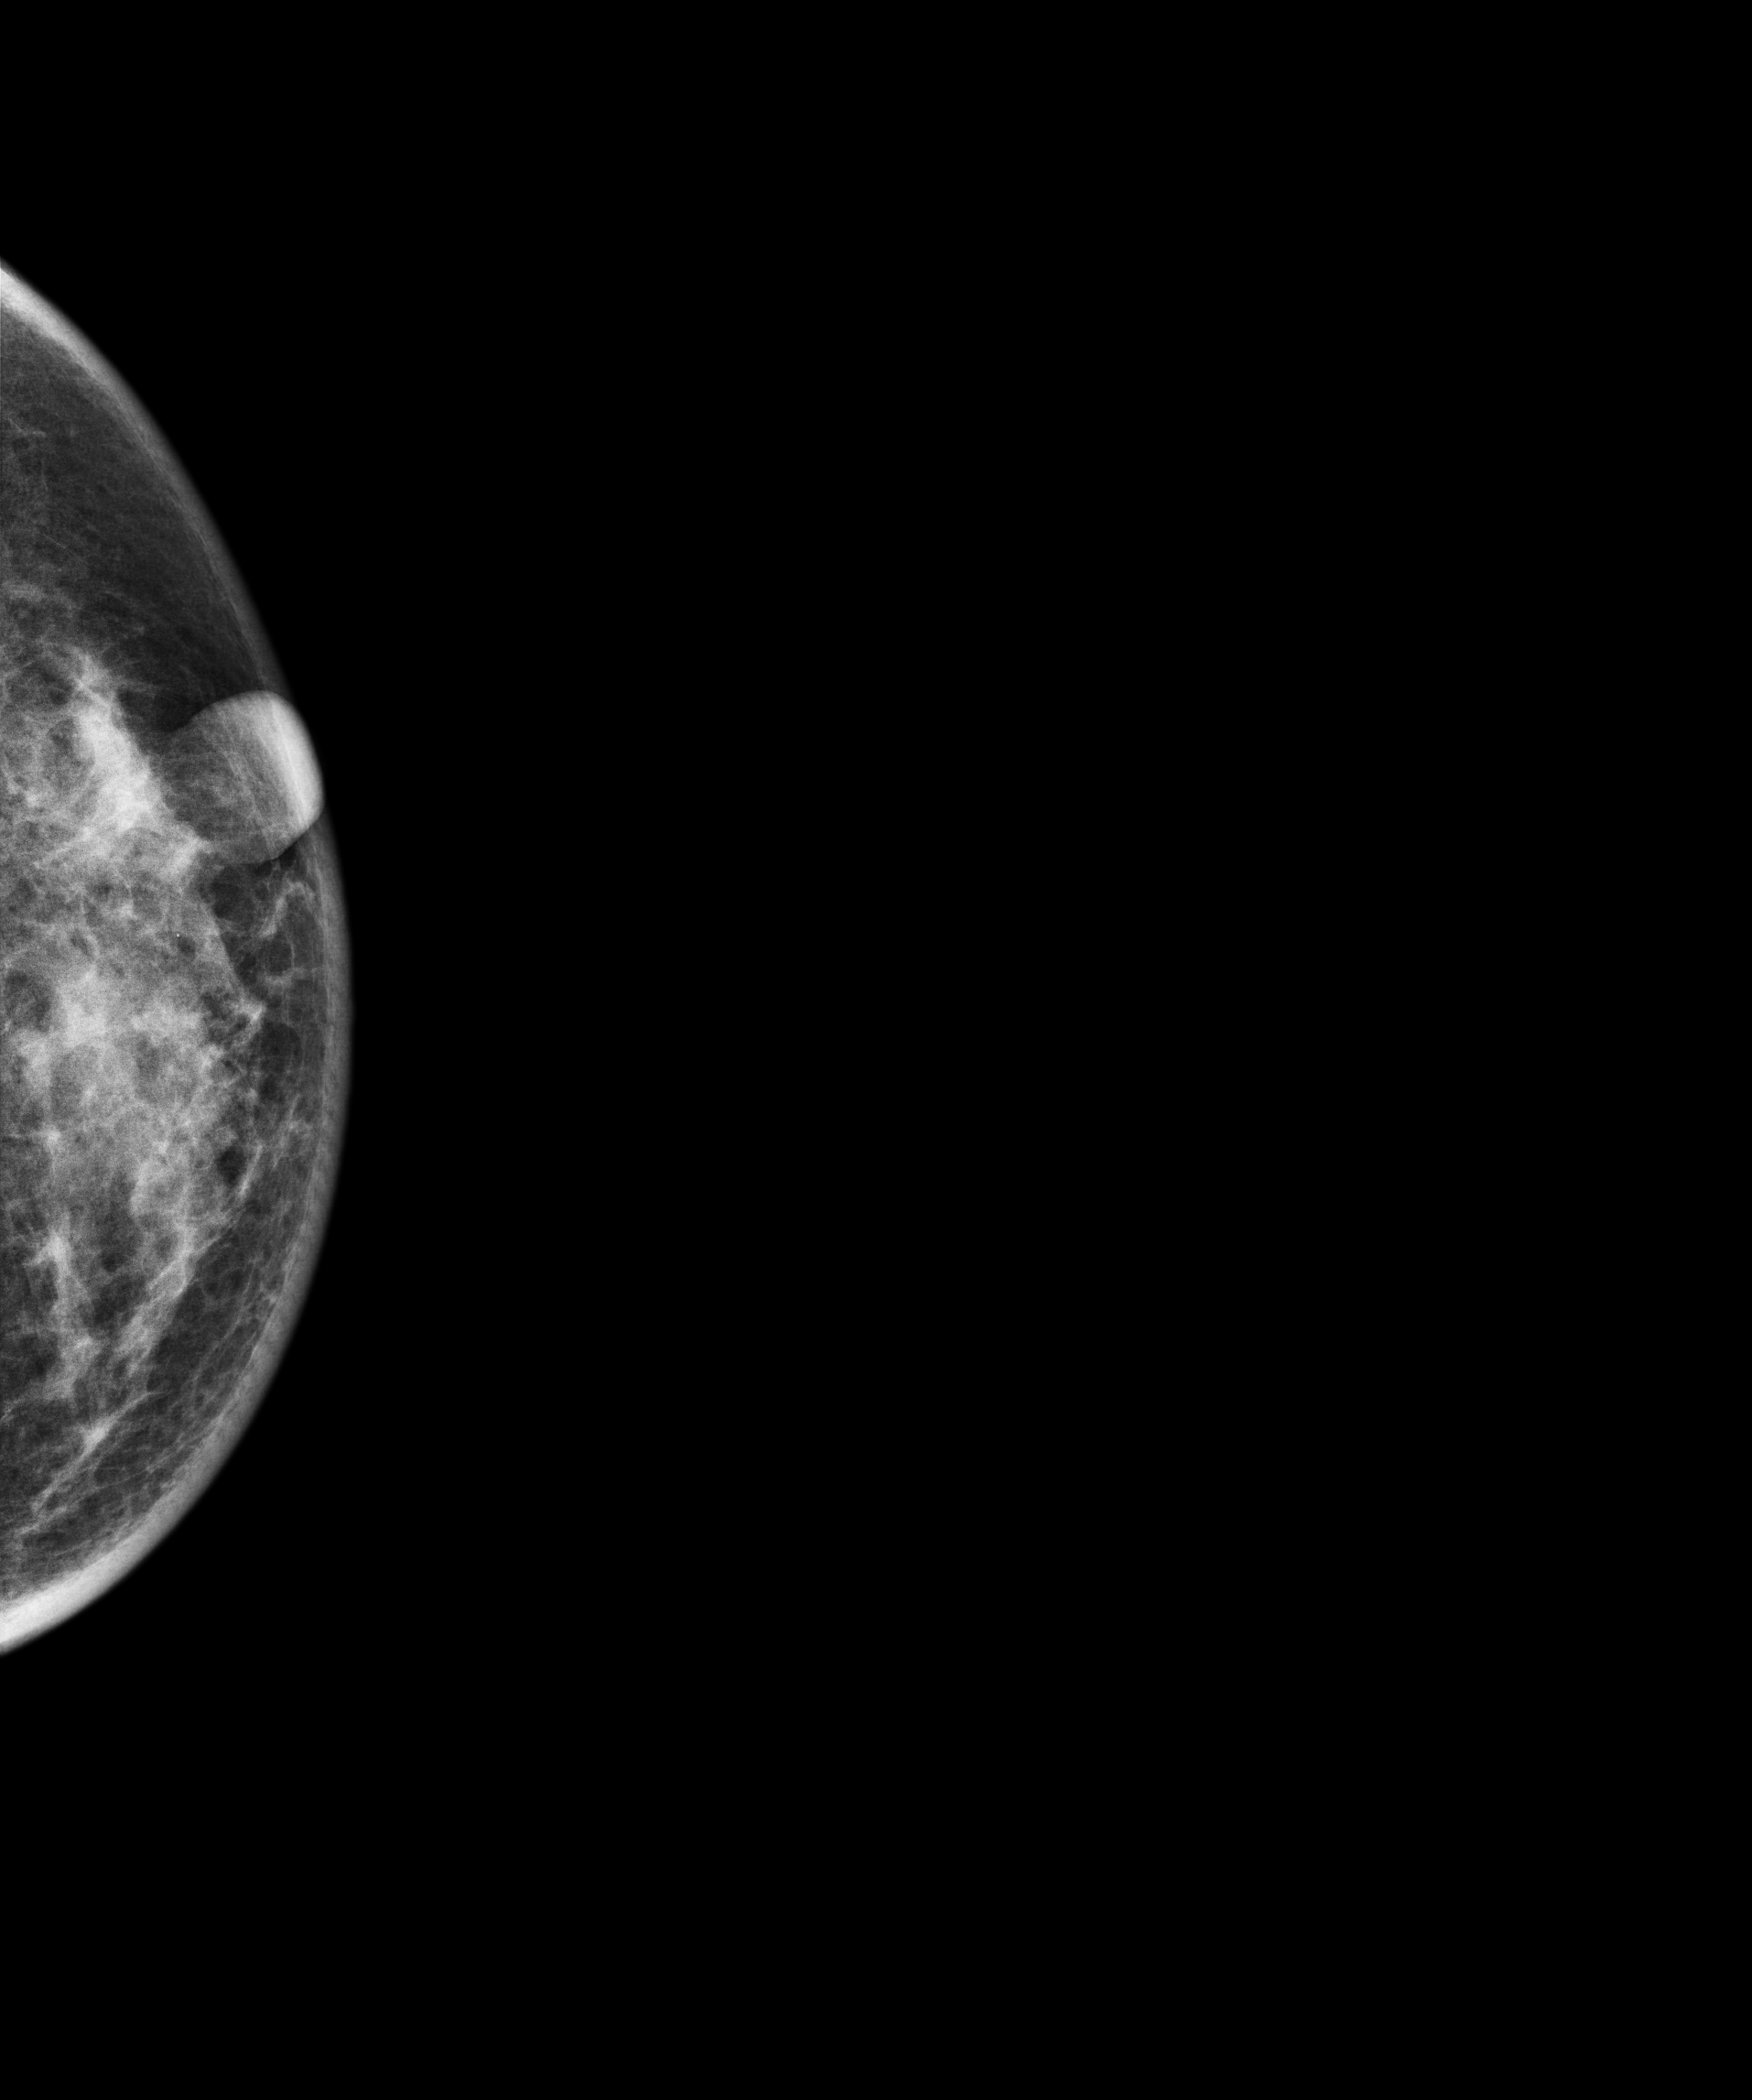
Mammogram, left breast, cranio-caudal view. Patient age 53.
This breast has a mass, pathology-confirmed malignant. Molecular subtype: luminal B.